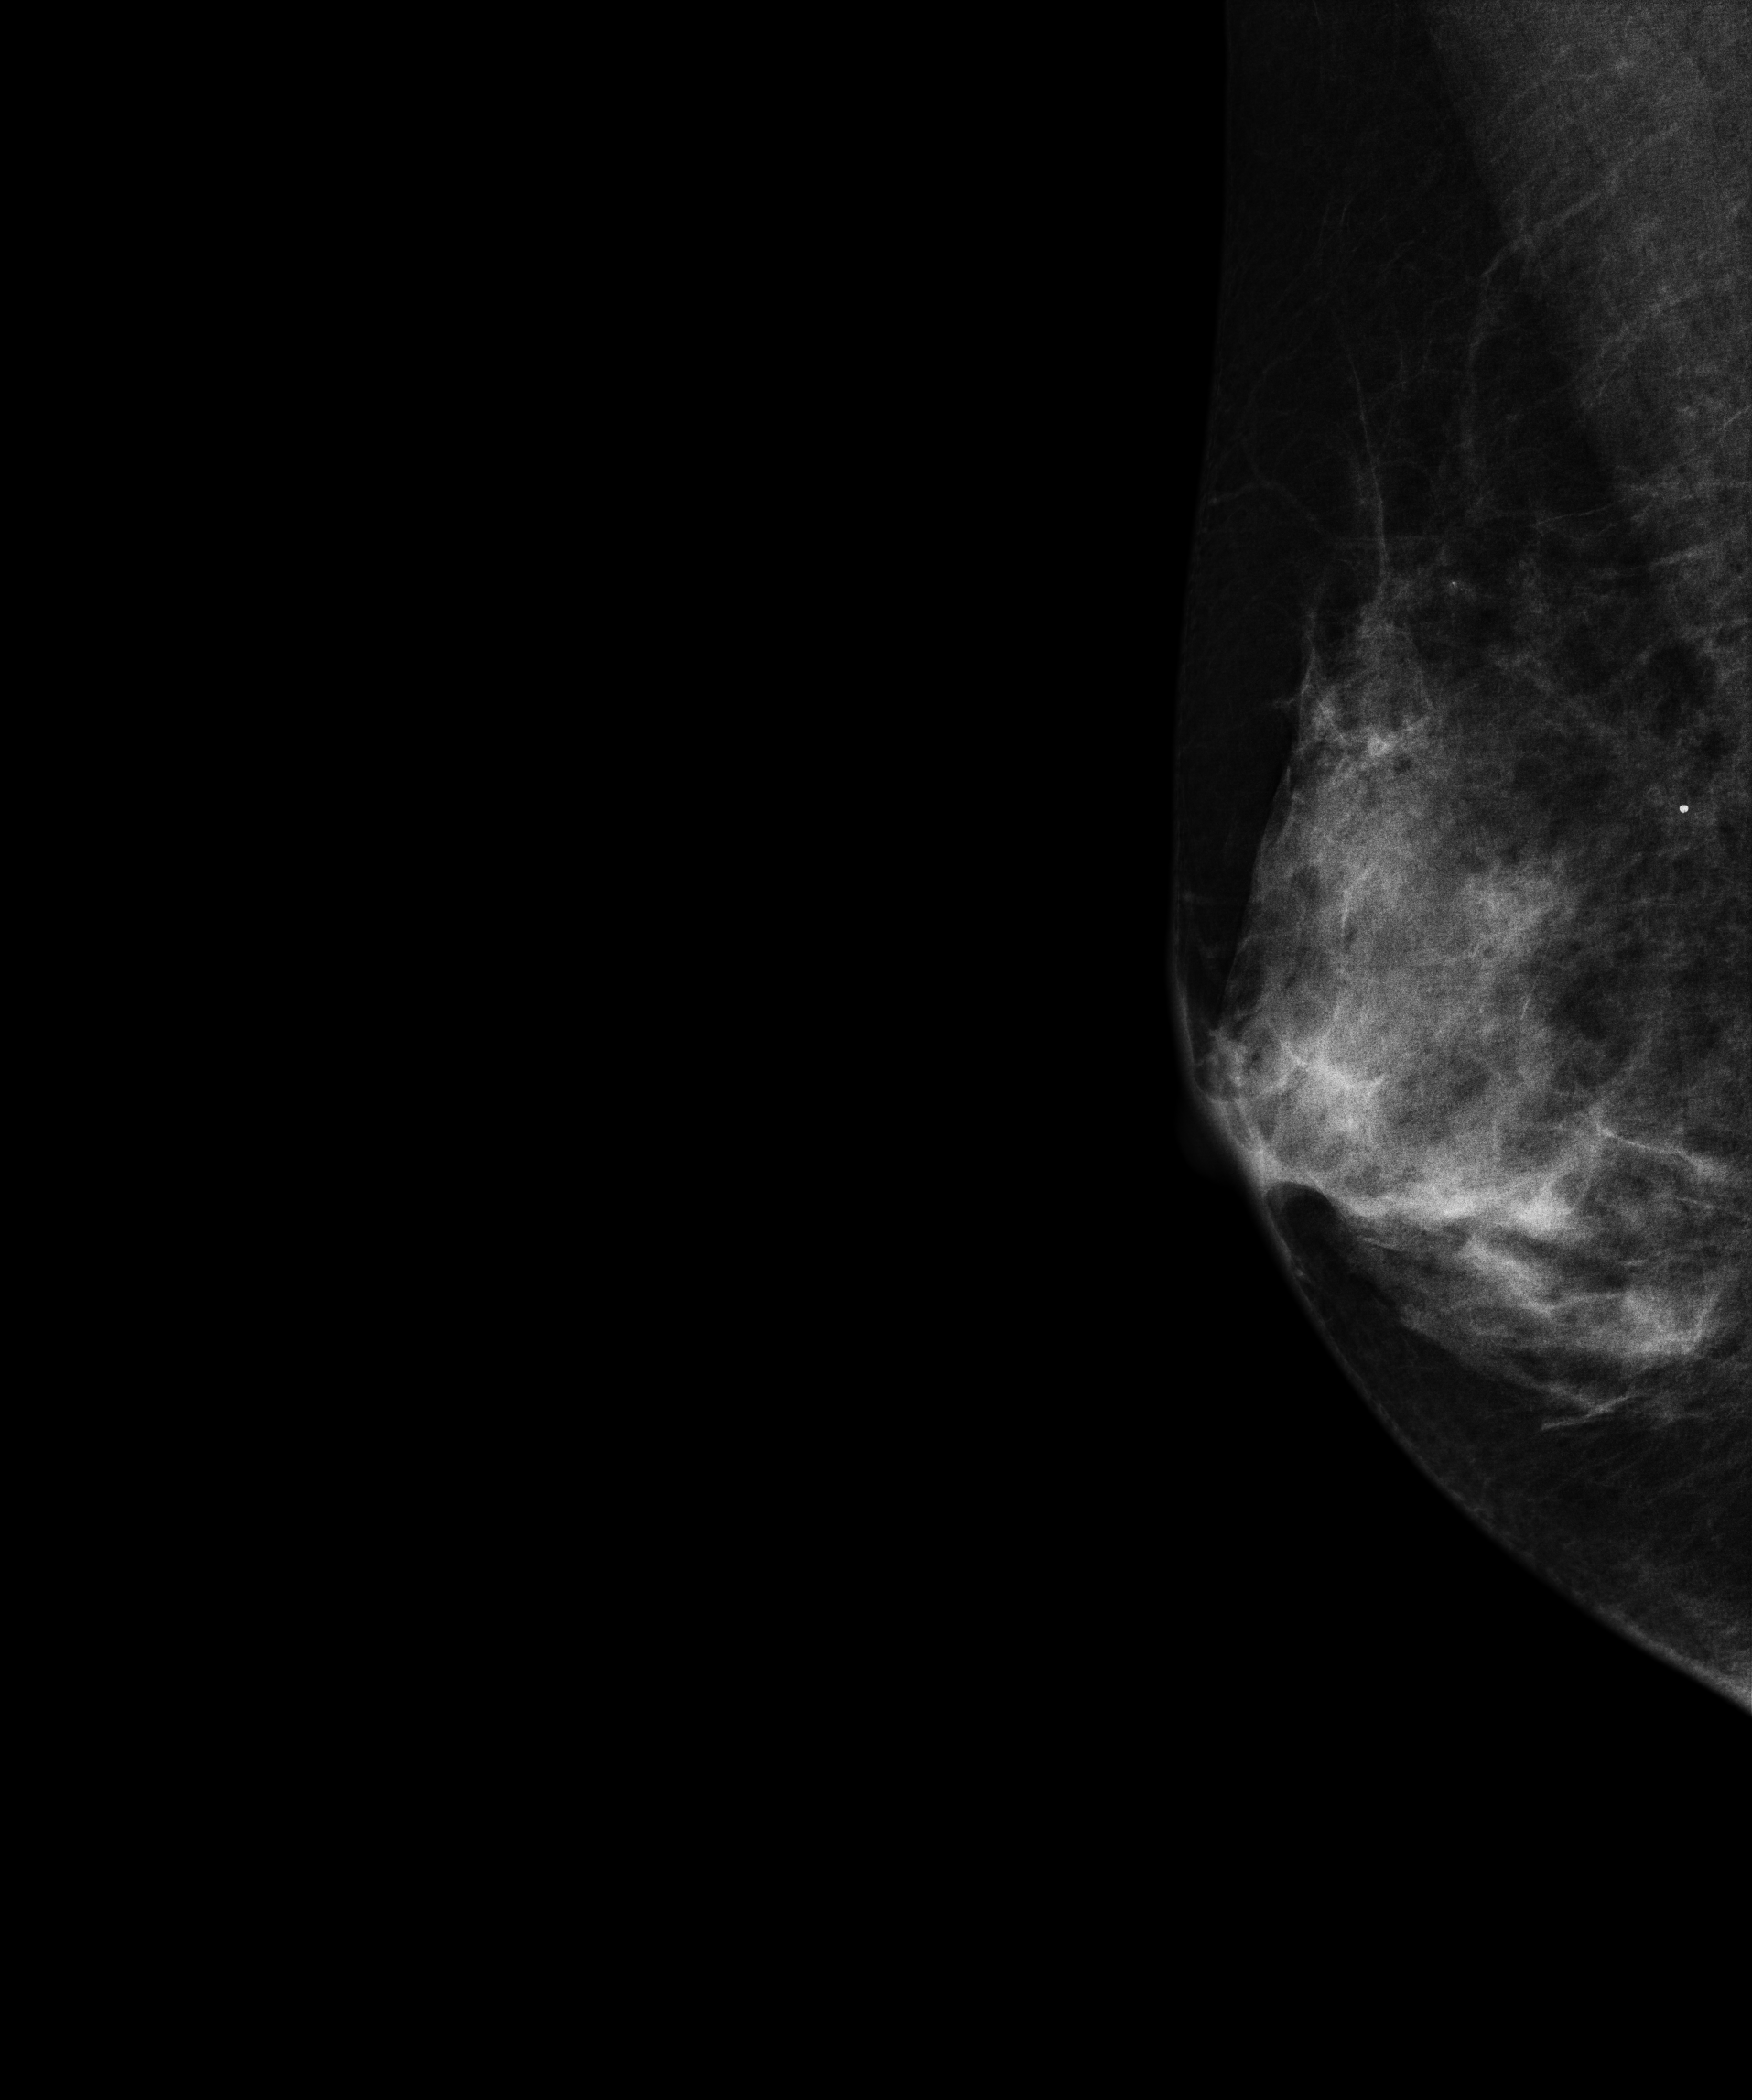
Right-breast mammogram, medio-lateral oblique. 57-year-old patient.
Contralateral breast — no documented abnormality on this side.